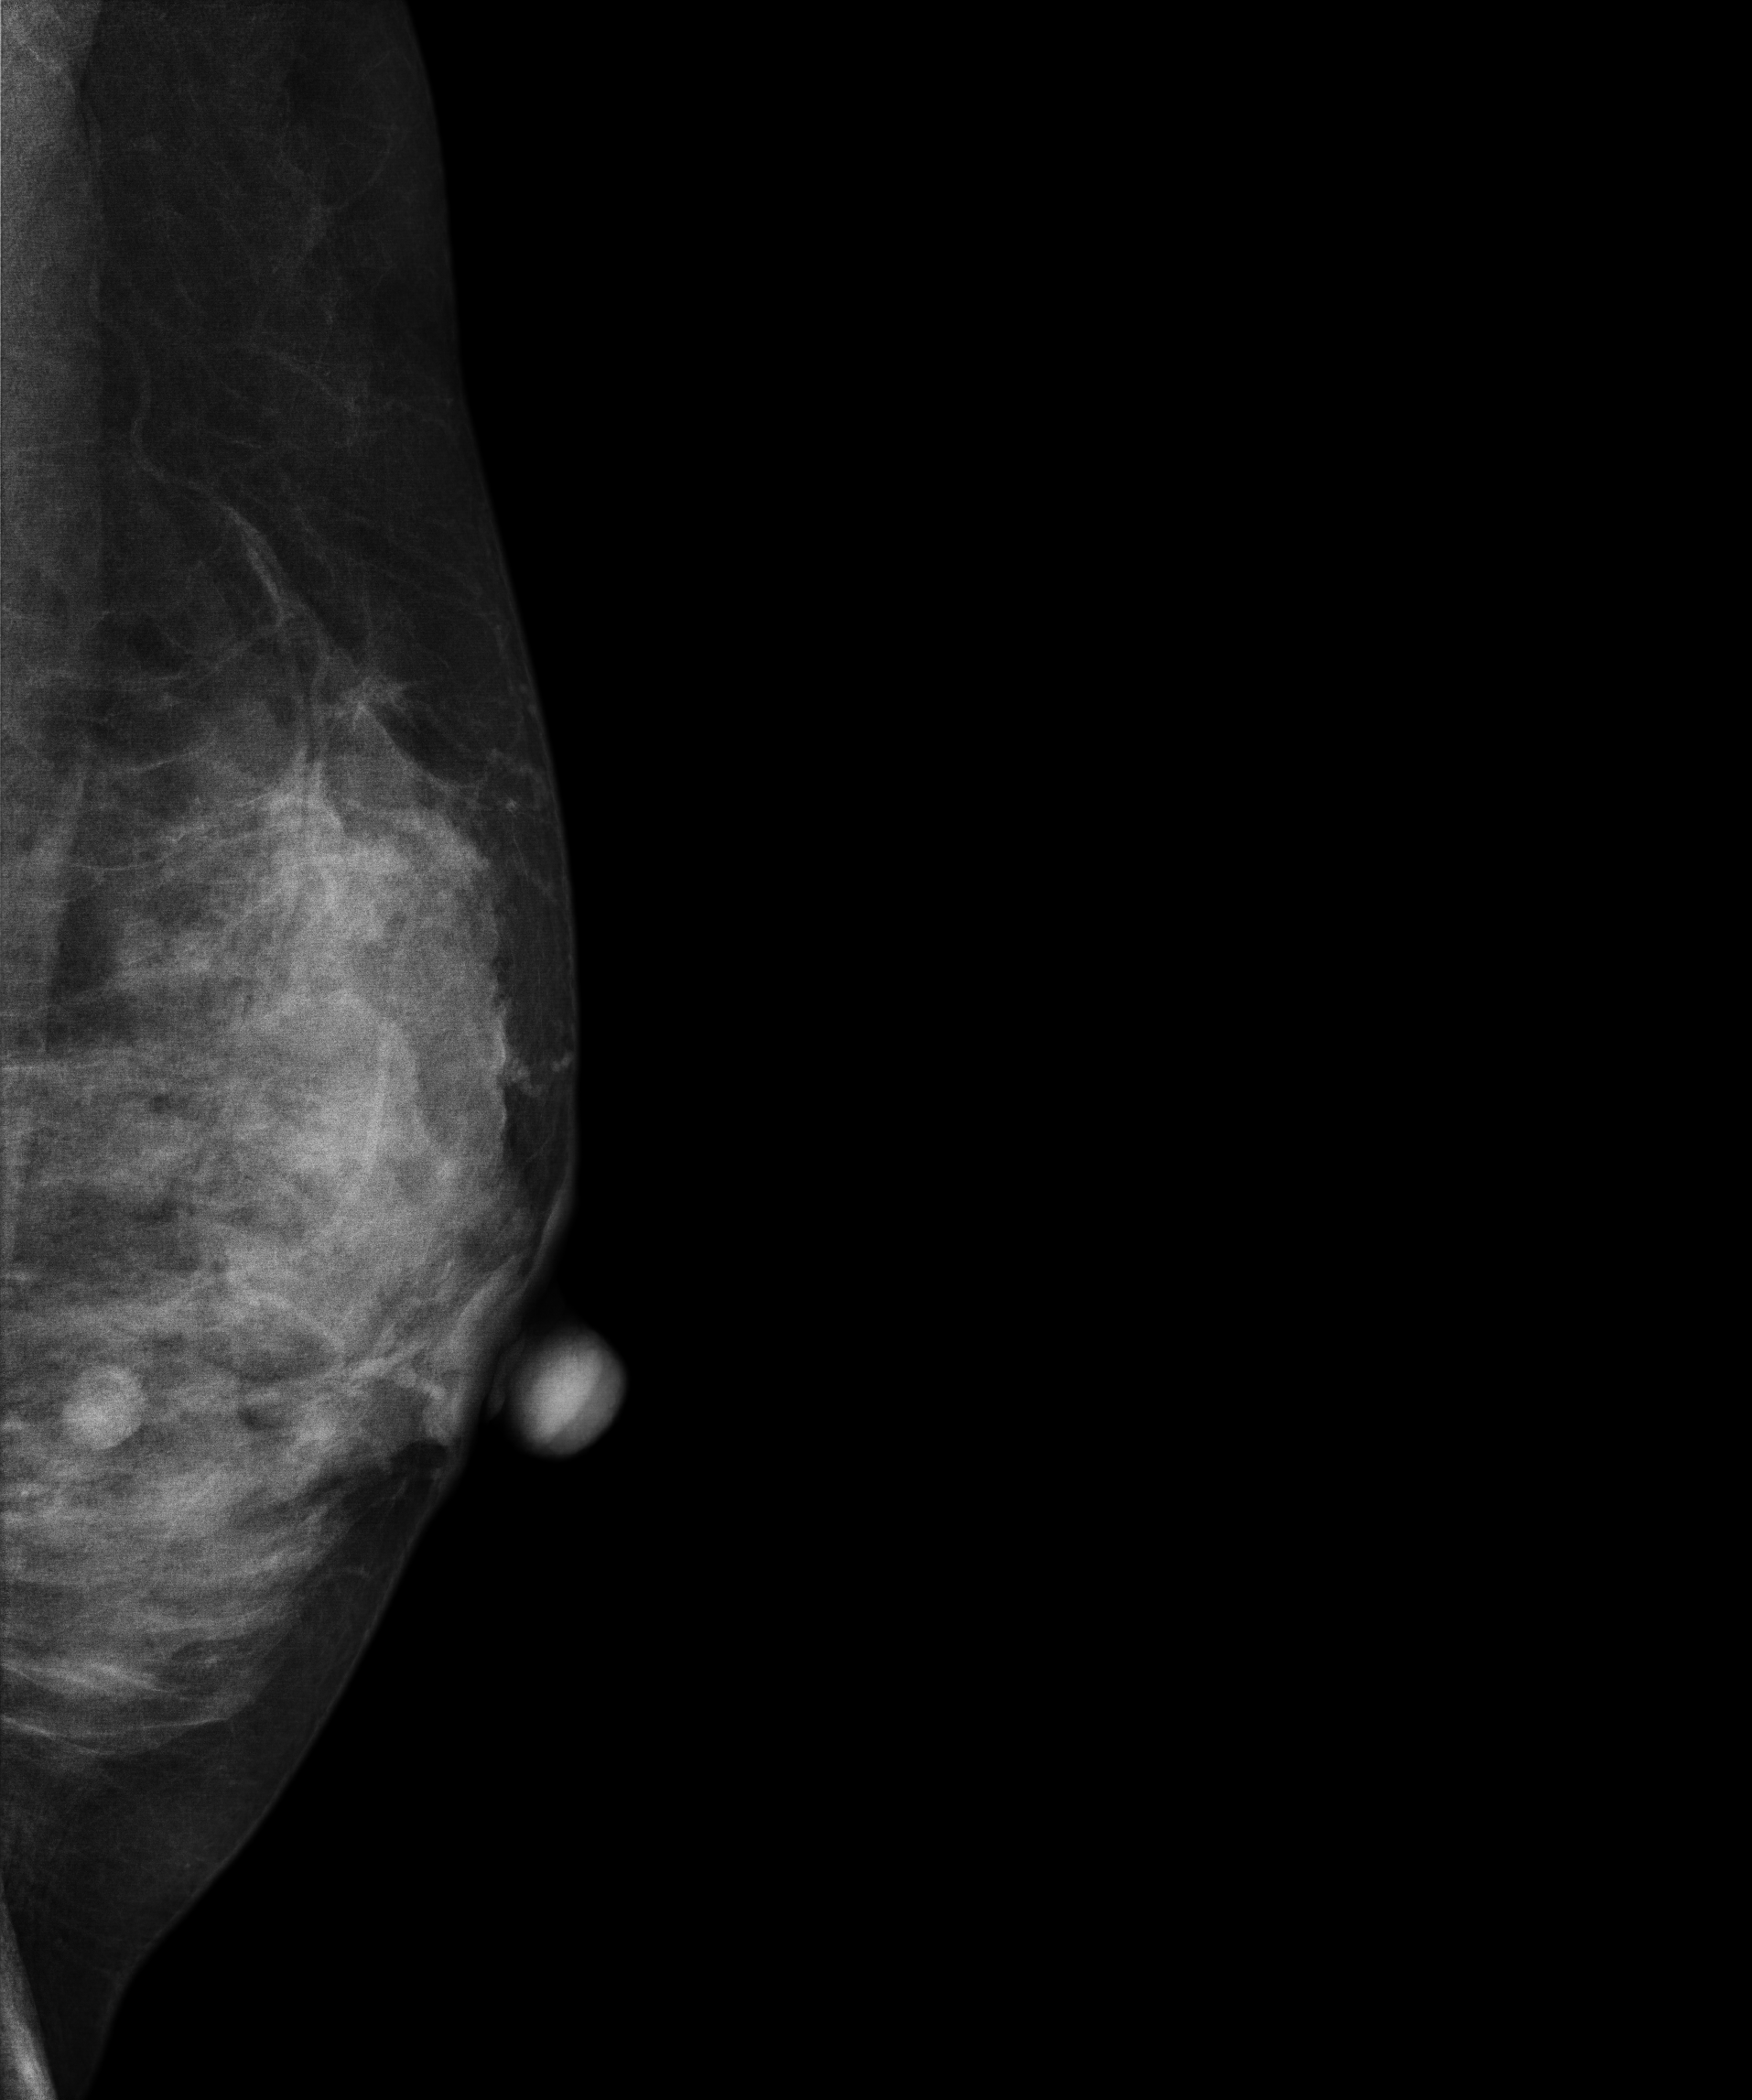
MLO mammogram of the left breast. 45 y/o patient.
This breast has a mass, pathology-confirmed benign.